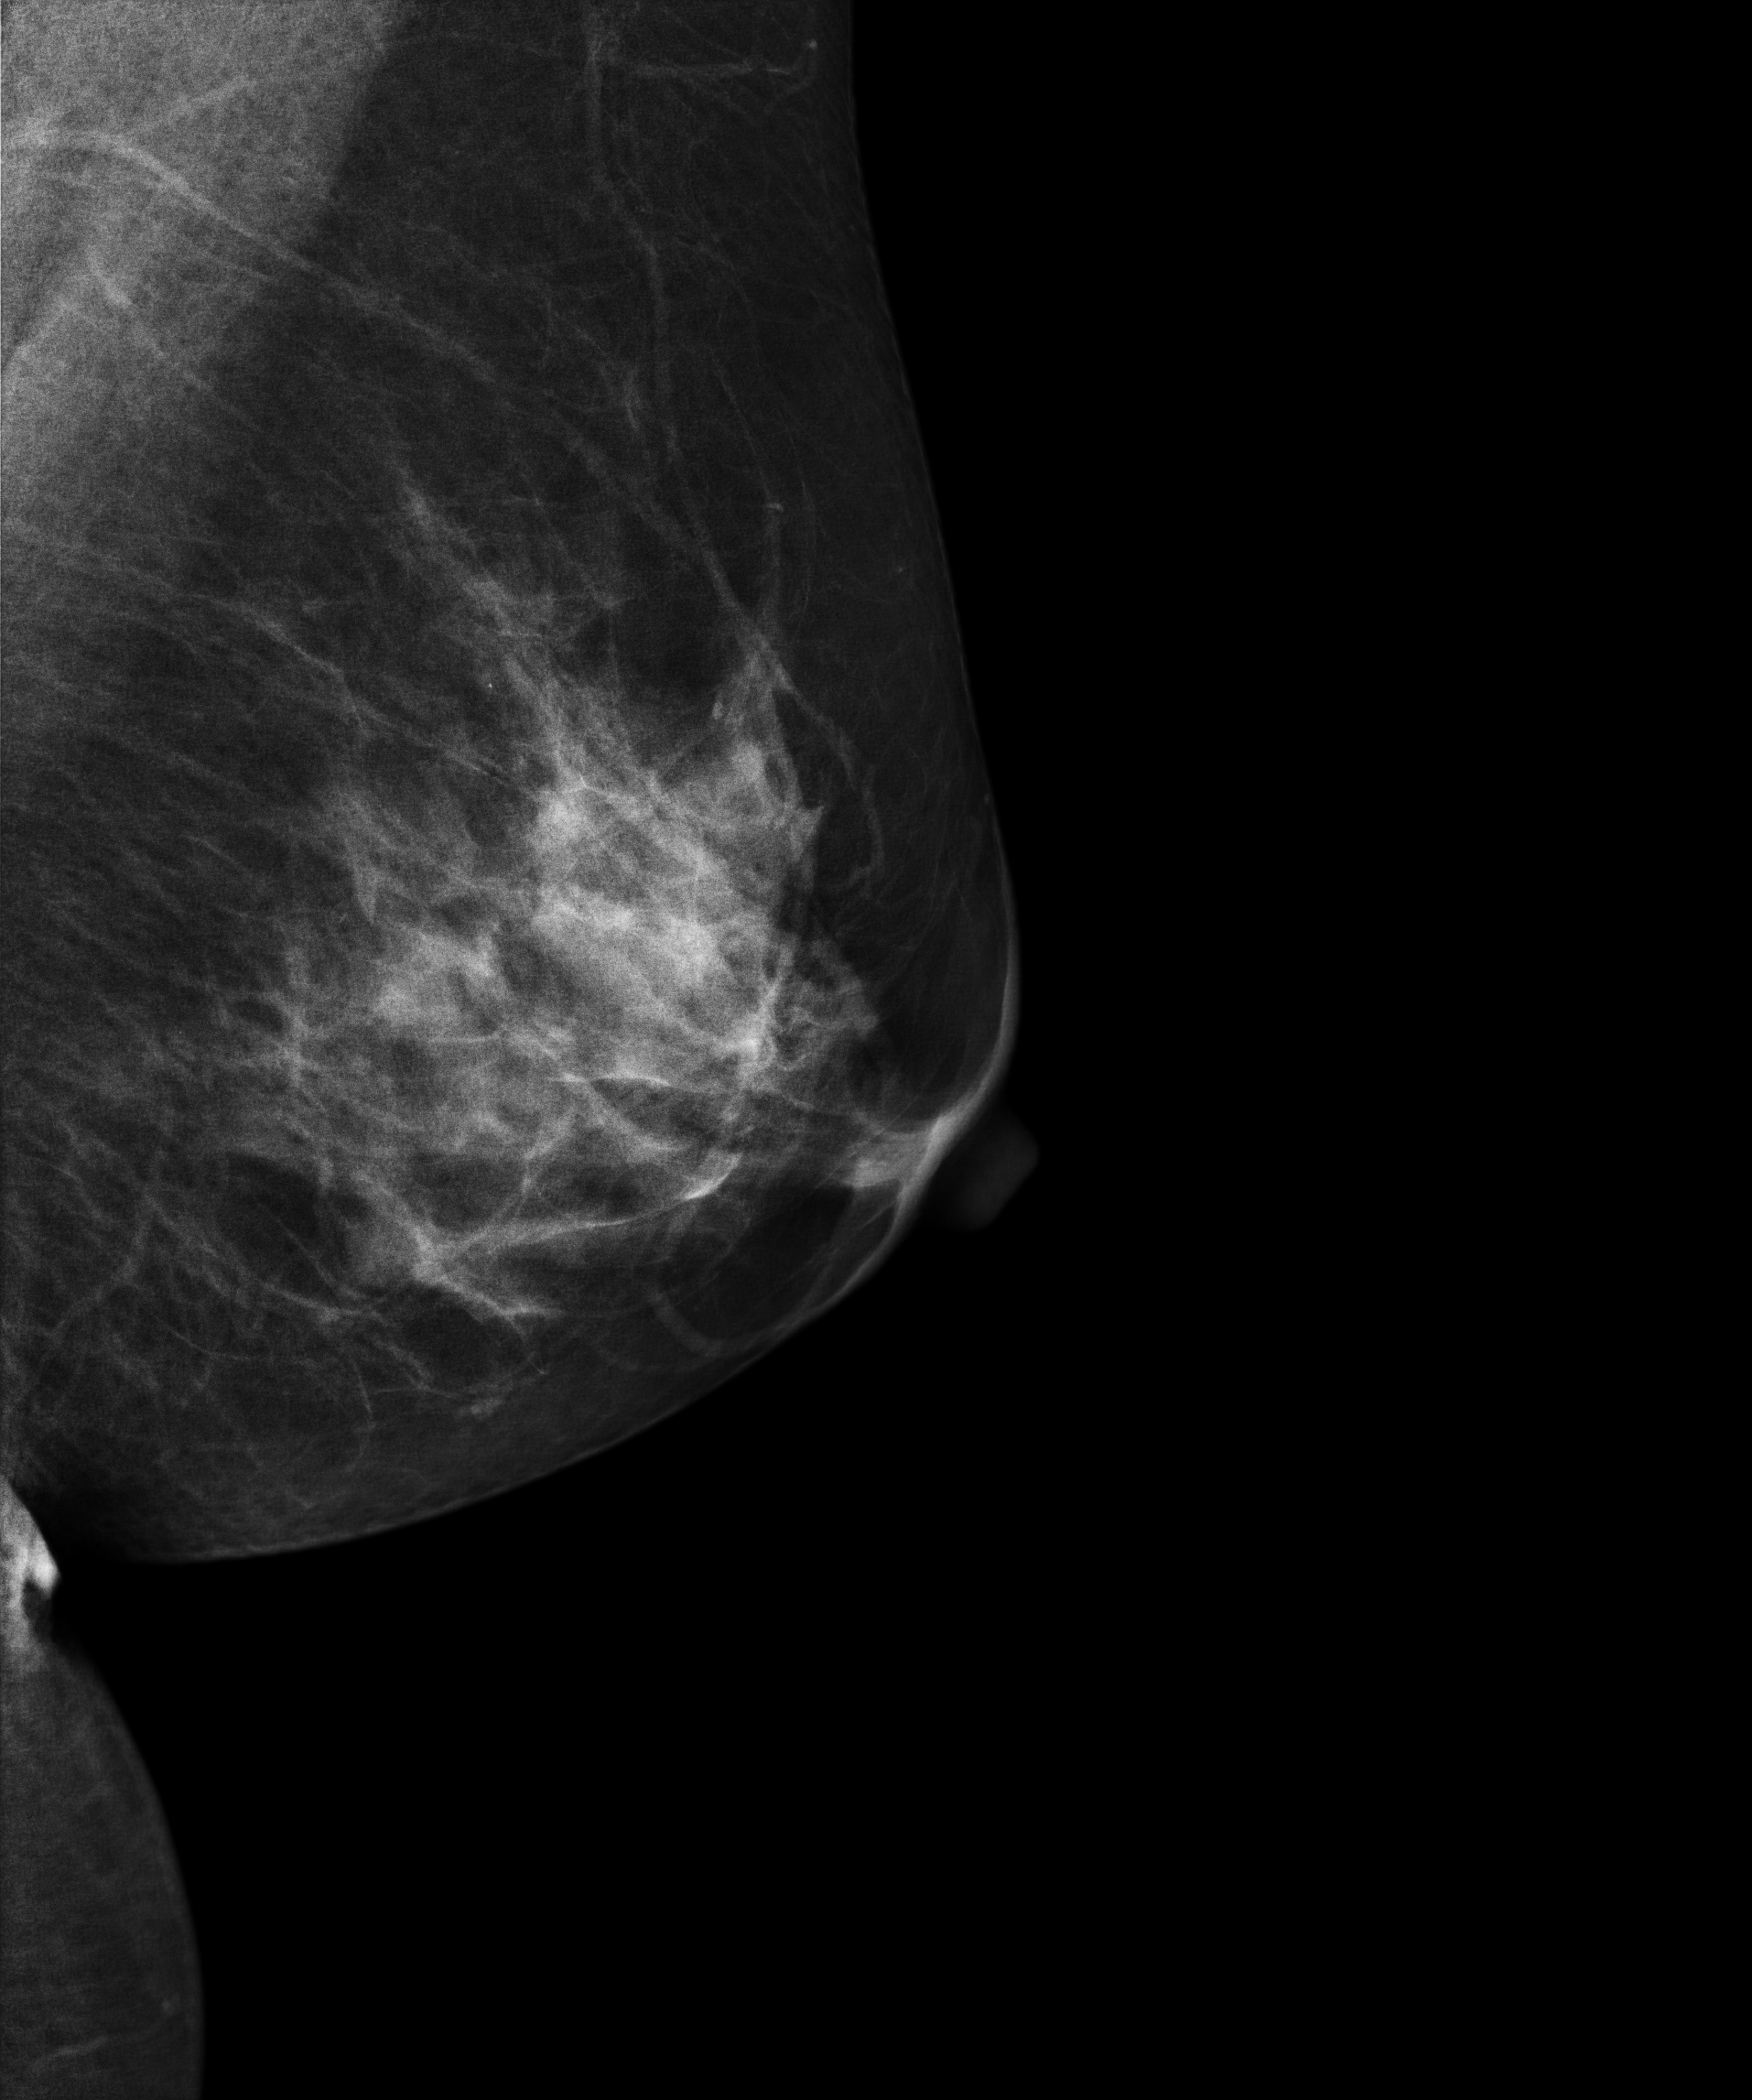
Left-breast mammogram, MLO. 53 y/o patient.
Contralateral breast — no documented abnormality on this side.